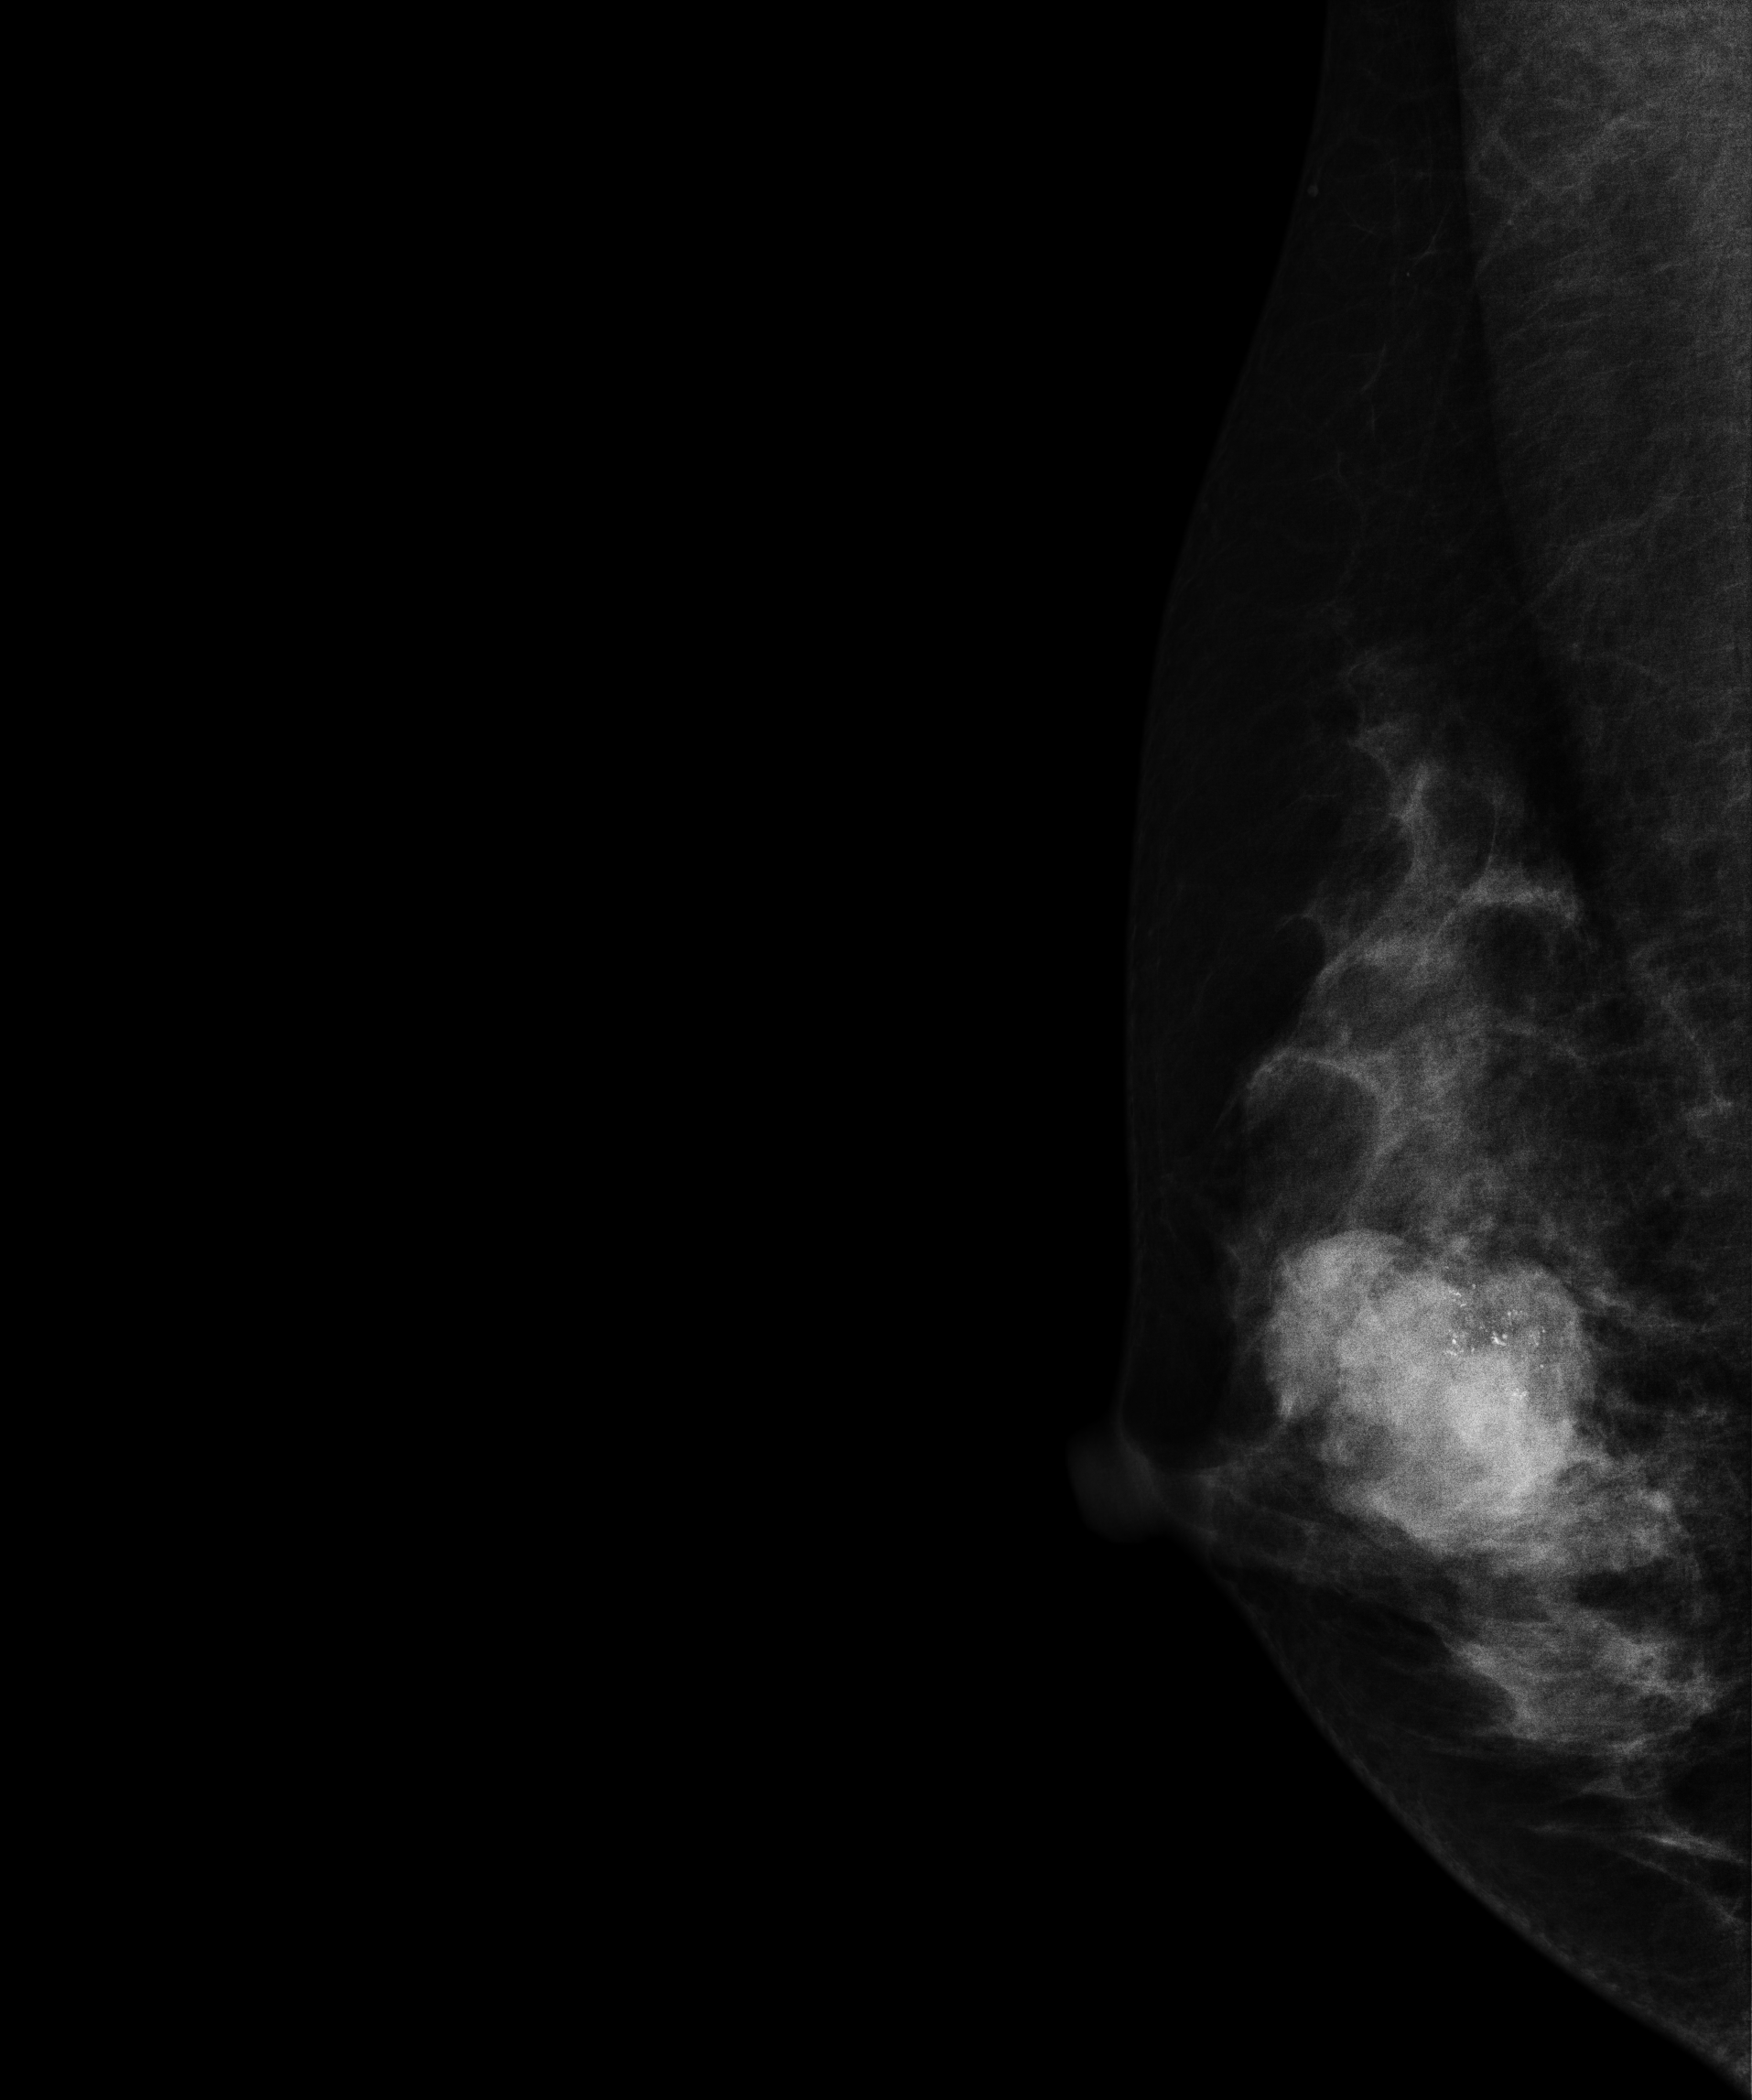
Digital mammography. Right breast, MLO projection. 27 y/o patient.
This breast has a mass and calcifications, biopsy-confirmed malignant. Molecular subtype: luminal B.